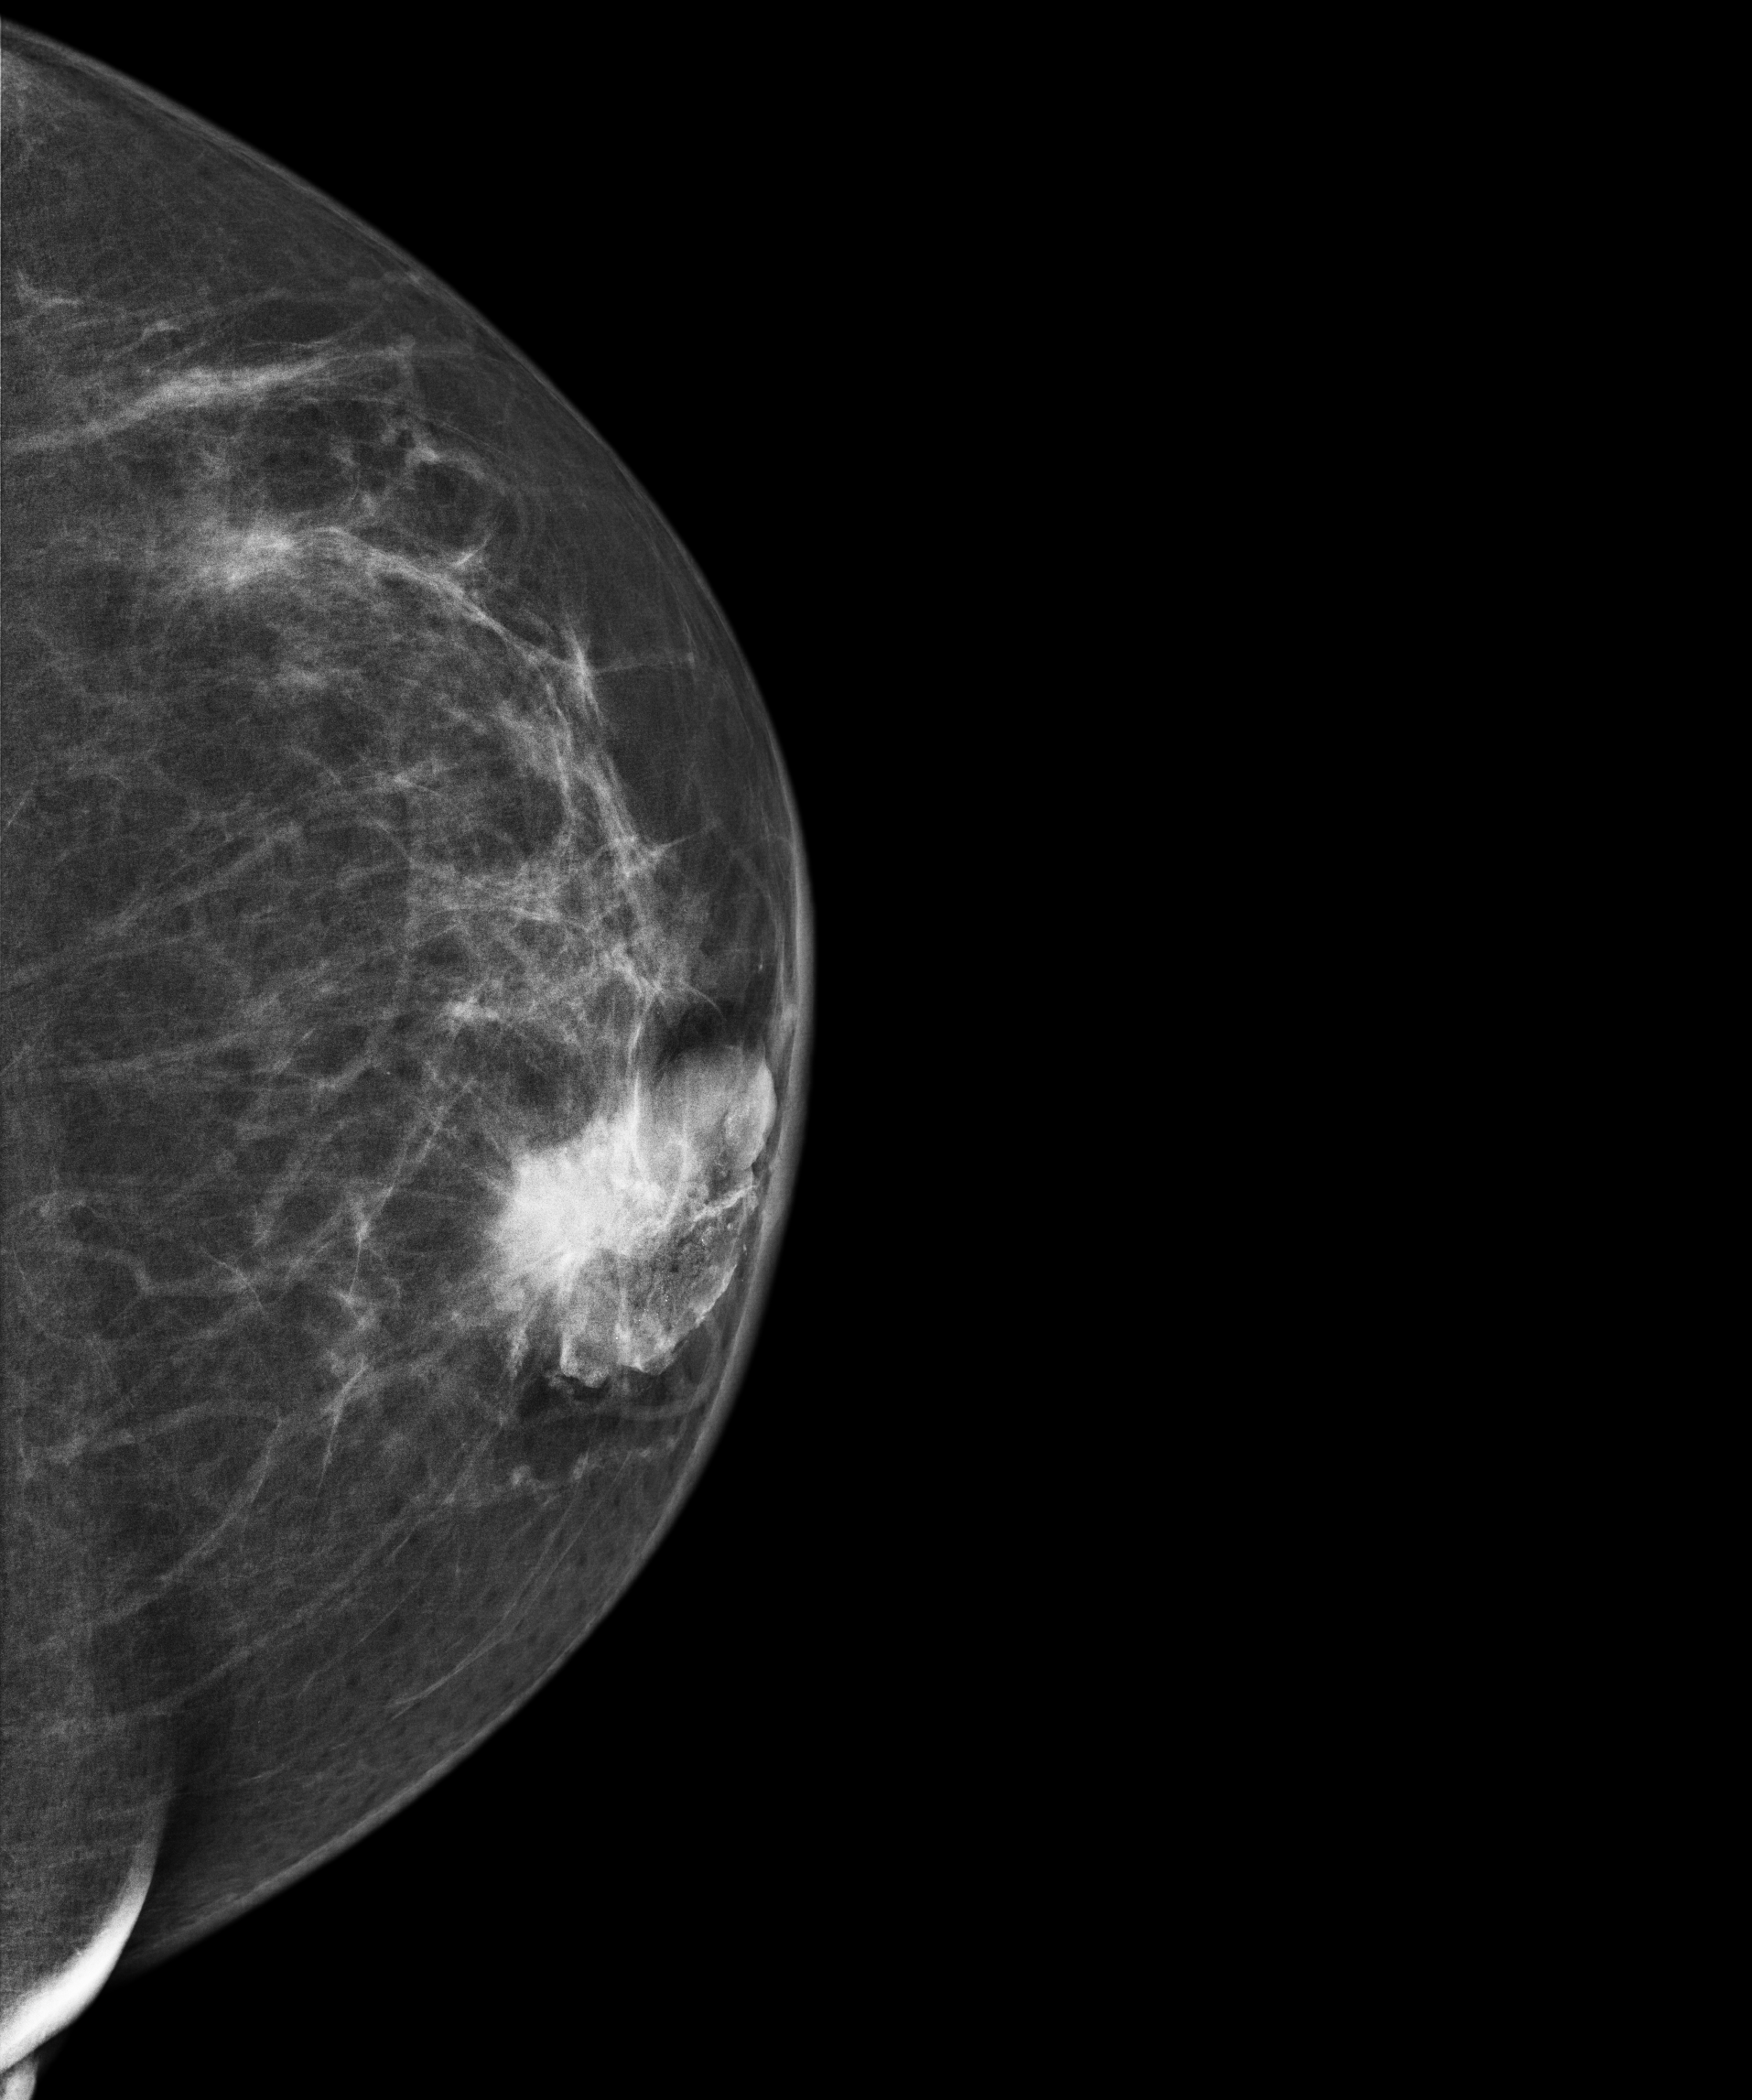
Mammogram — left cranio-caudal. Patient age 52.
This breast has a mass, biopsy-confirmed malignant. Molecular subtype: luminal B.